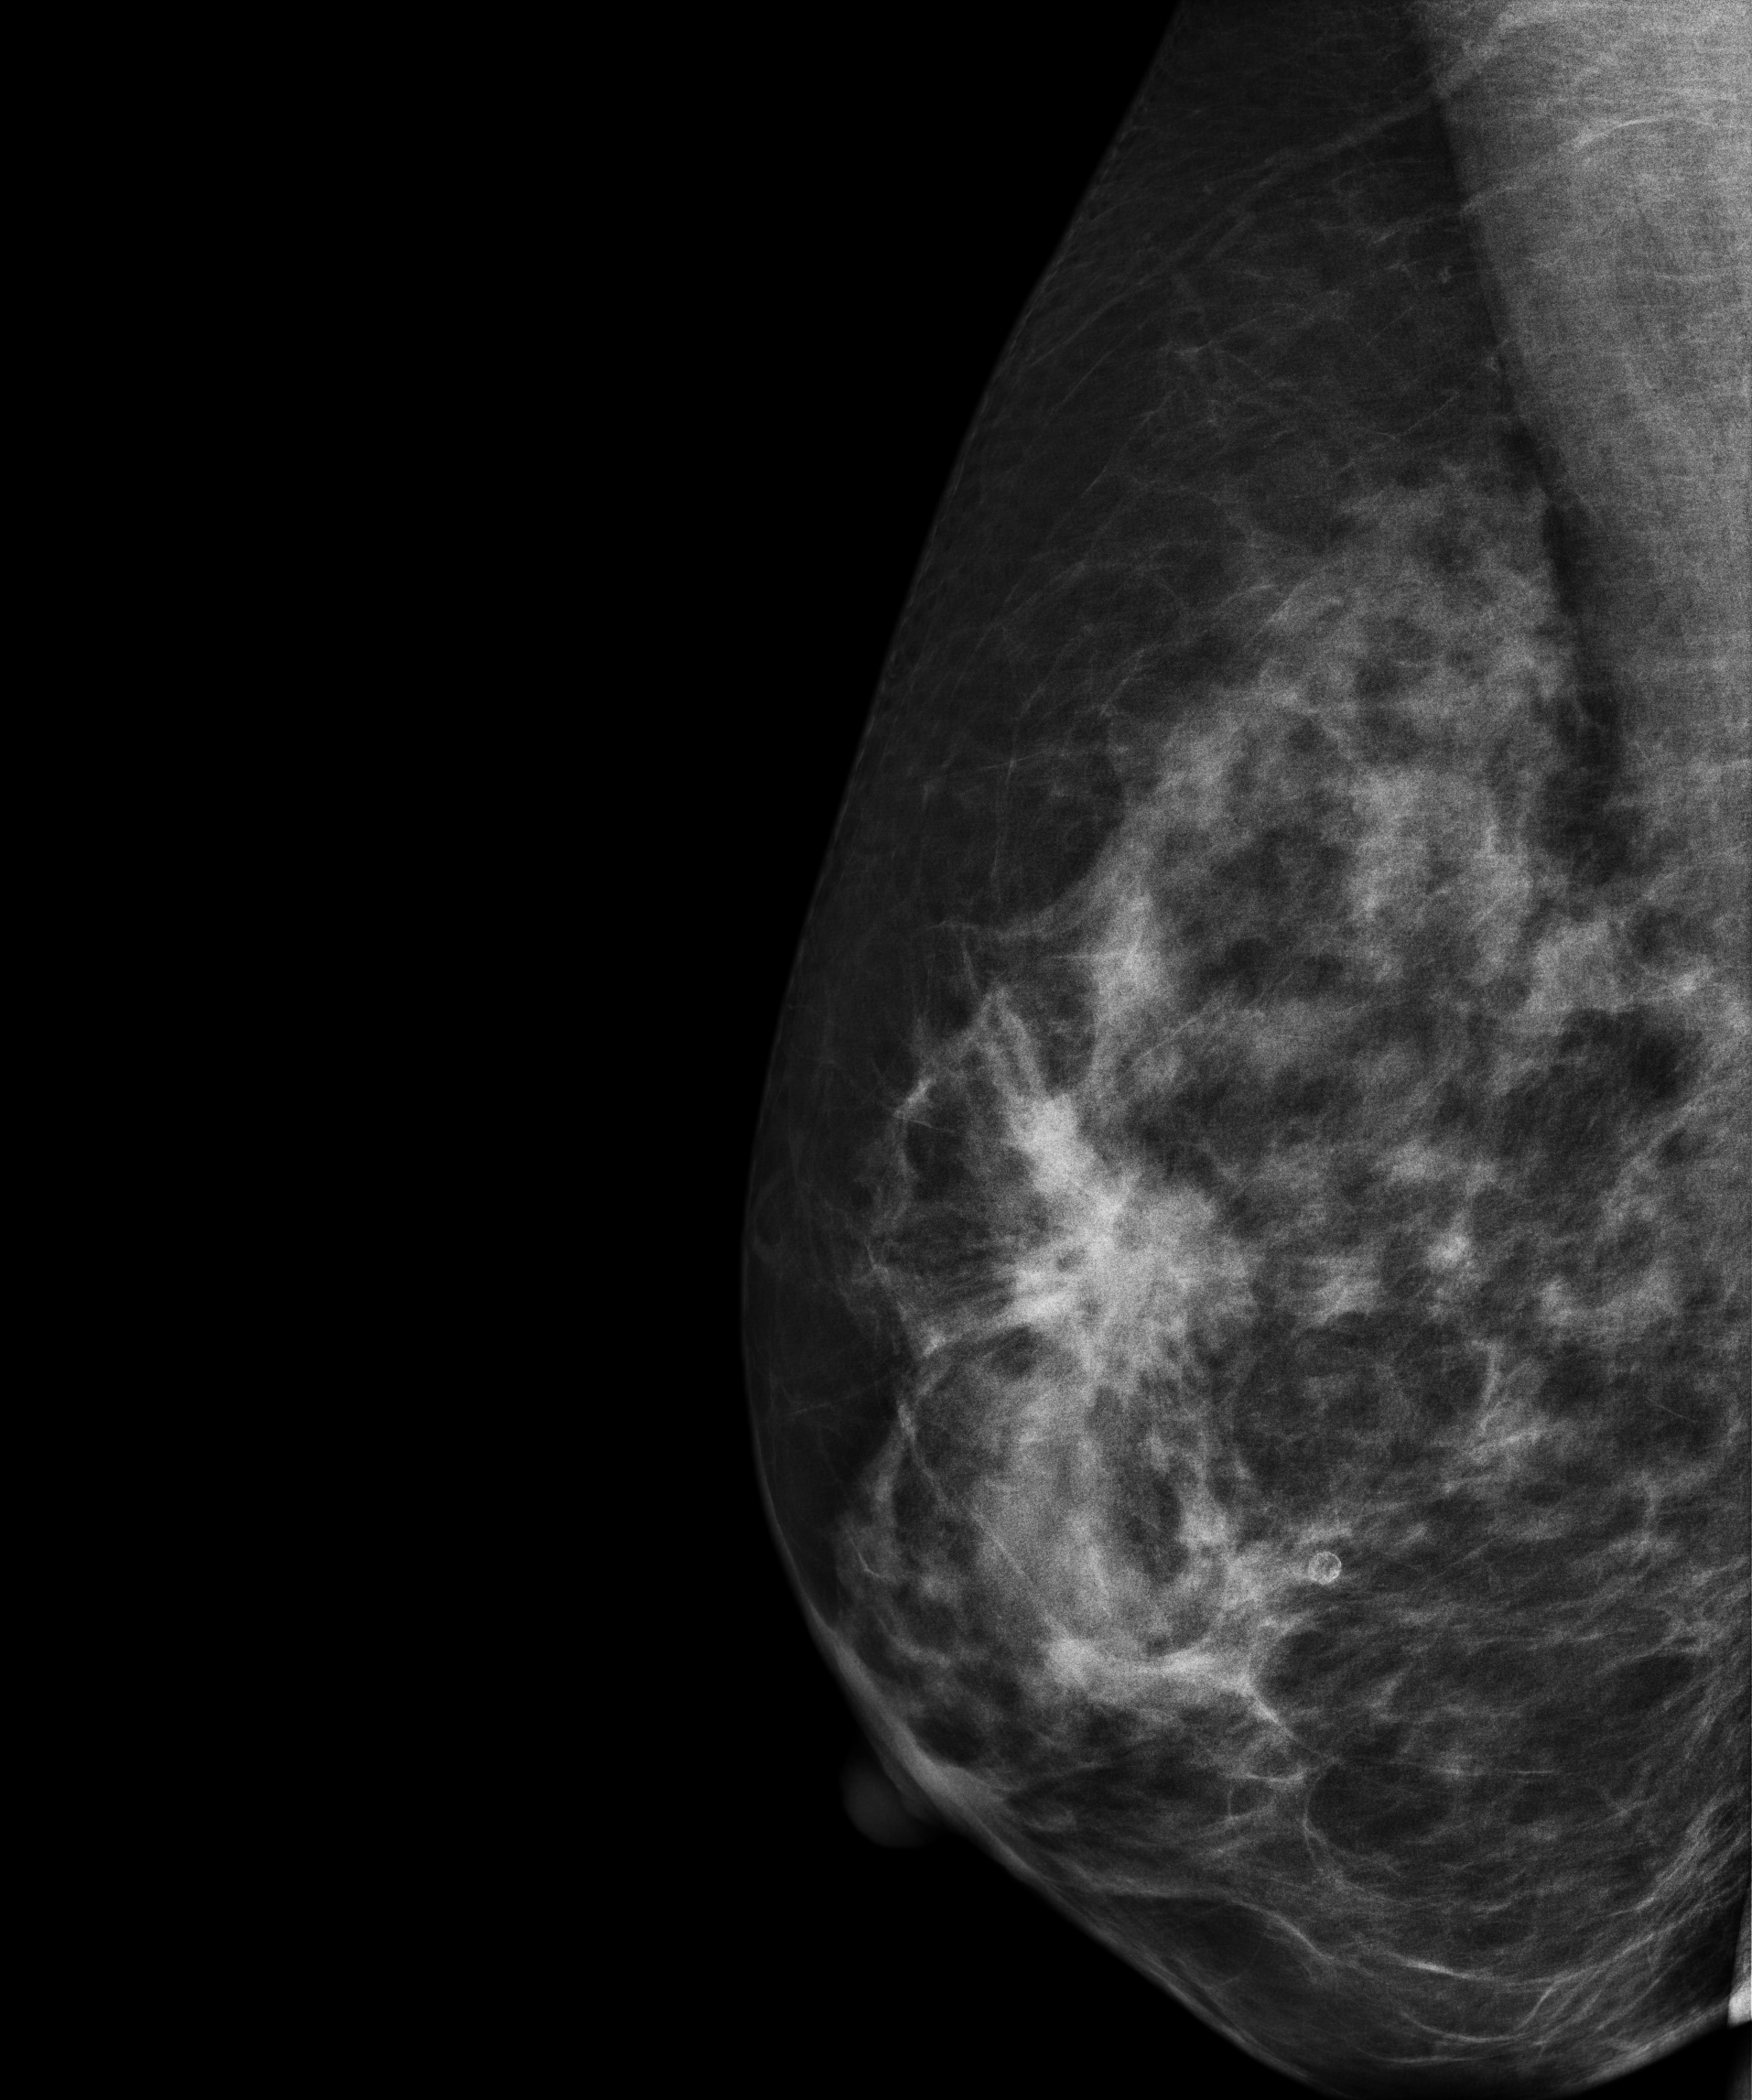
MLO mammogram of the right breast. 56 y/o patient.
This breast has a mass, biopsy-confirmed malignant. Molecular subtype: luminal B.